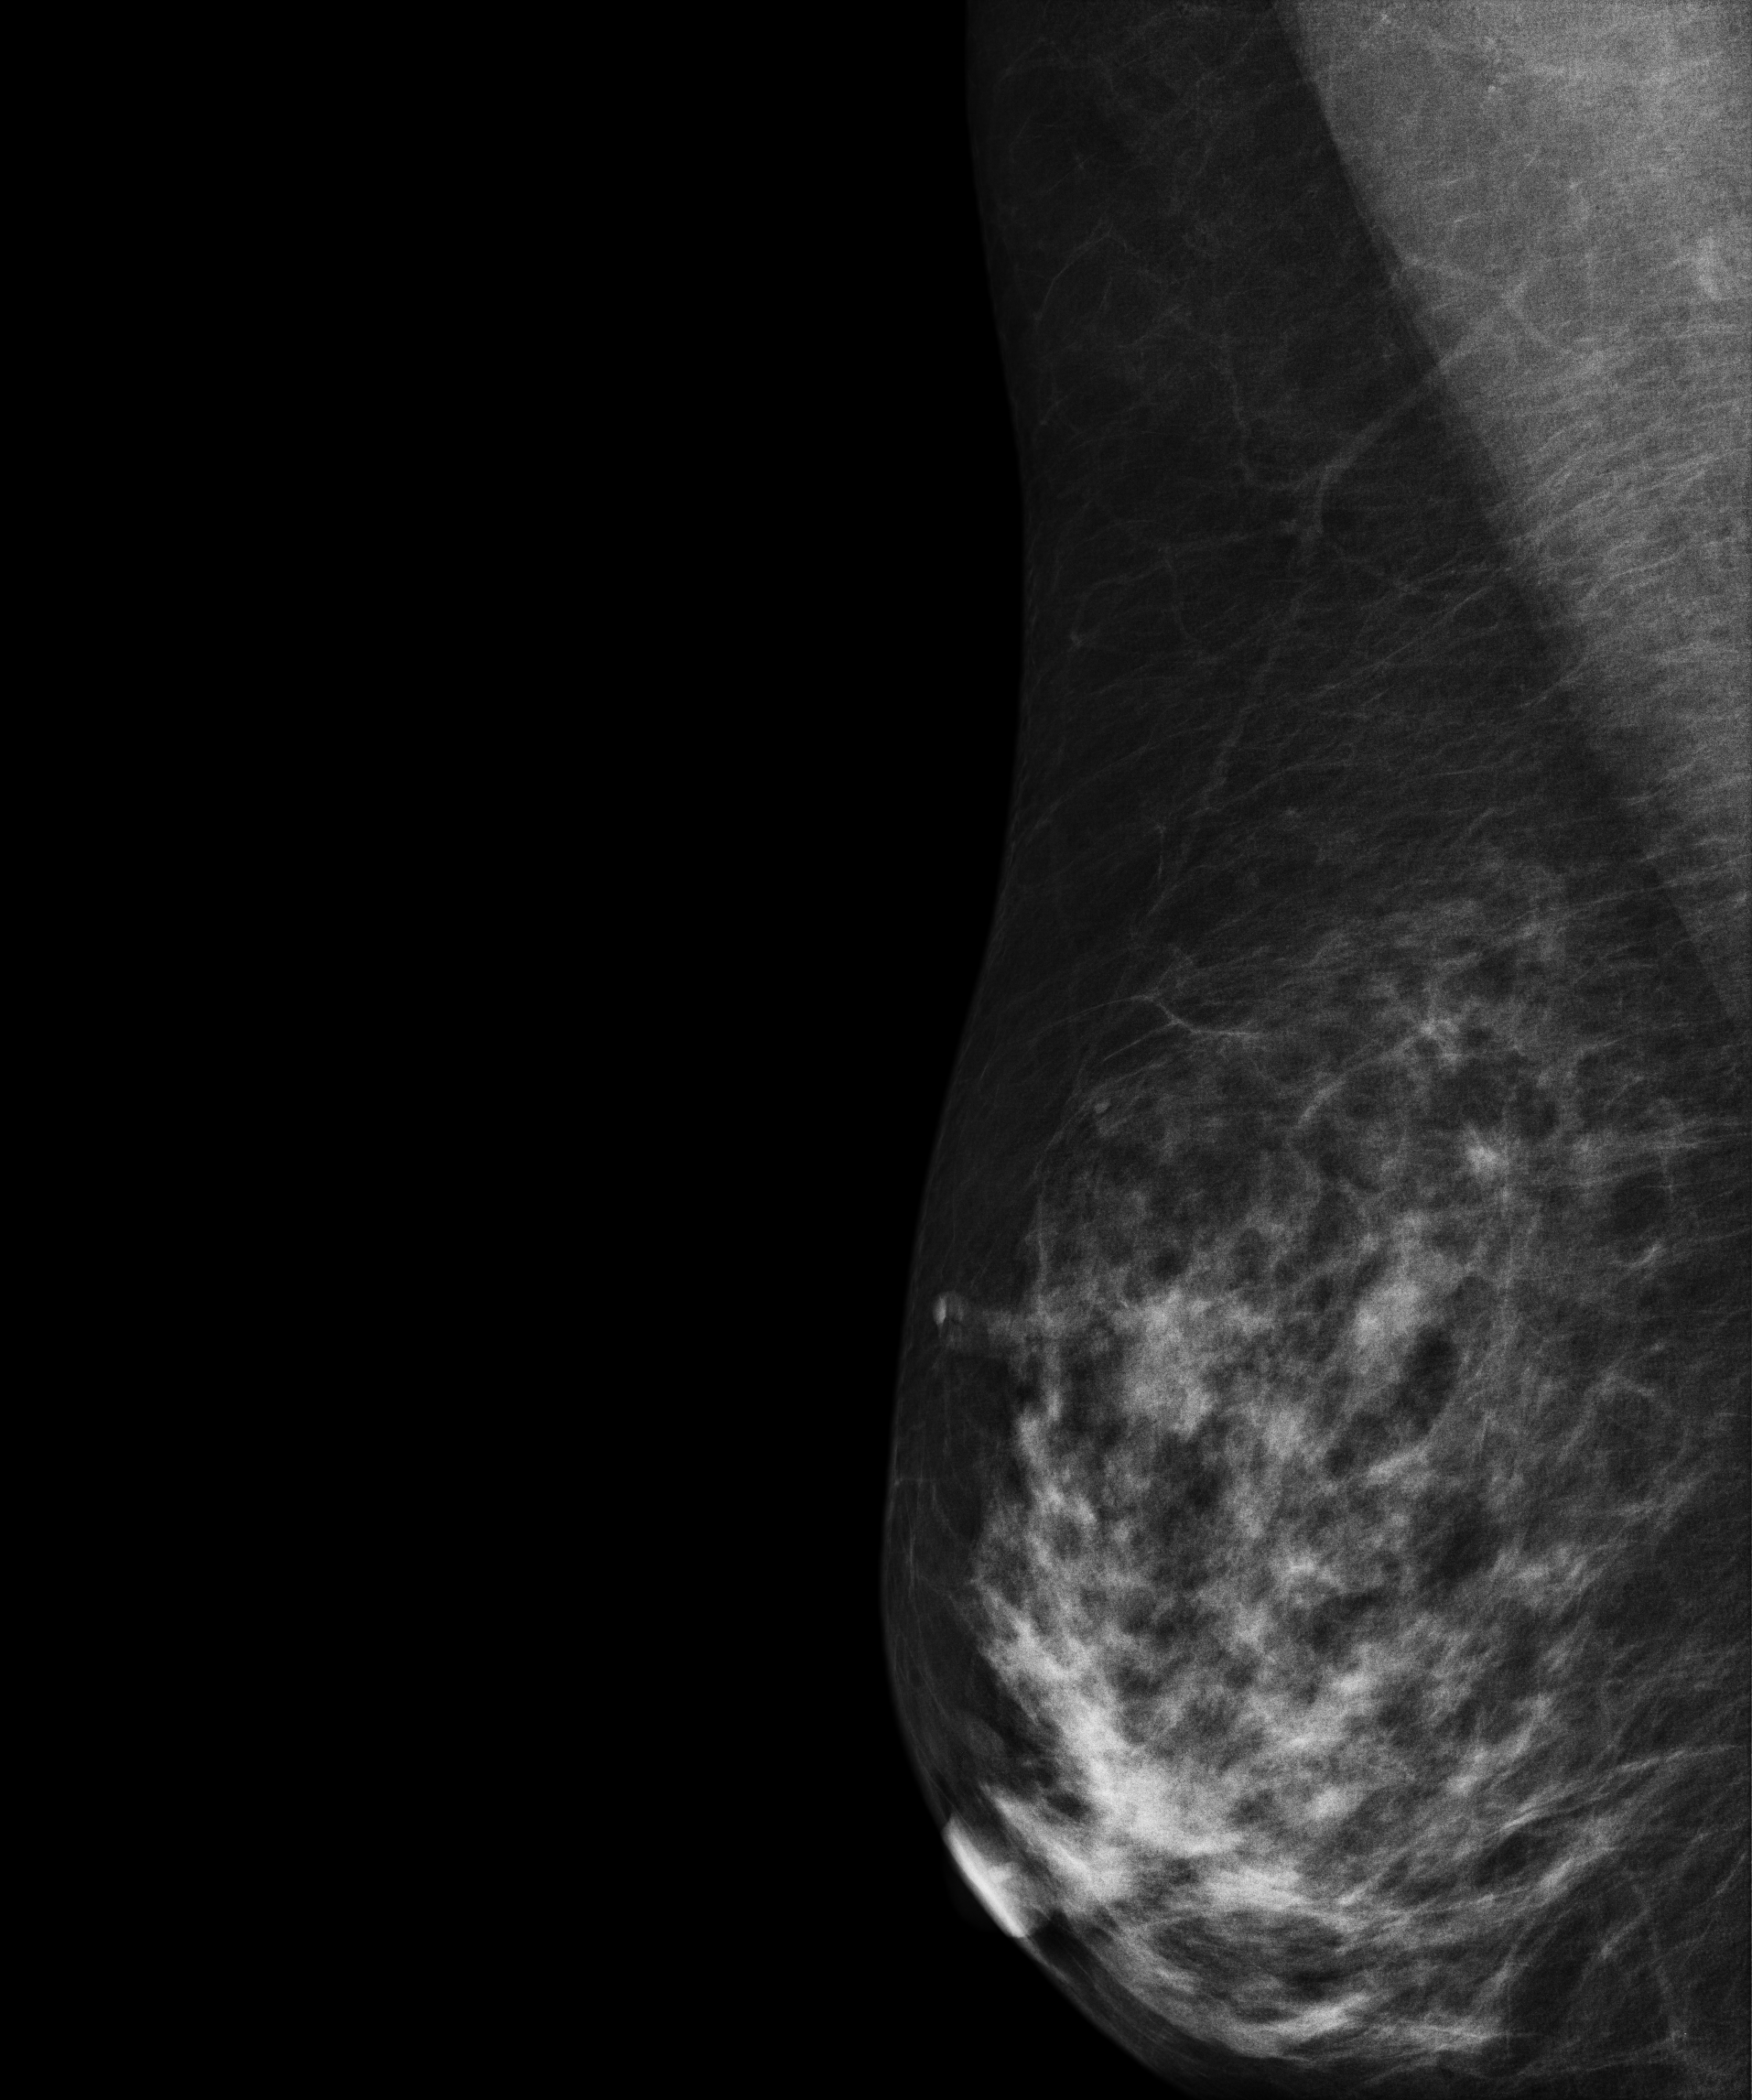
Mammogram, right breast, MLO view. 57 y/o patient.
Contralateral breast — no documented abnormality on this side.